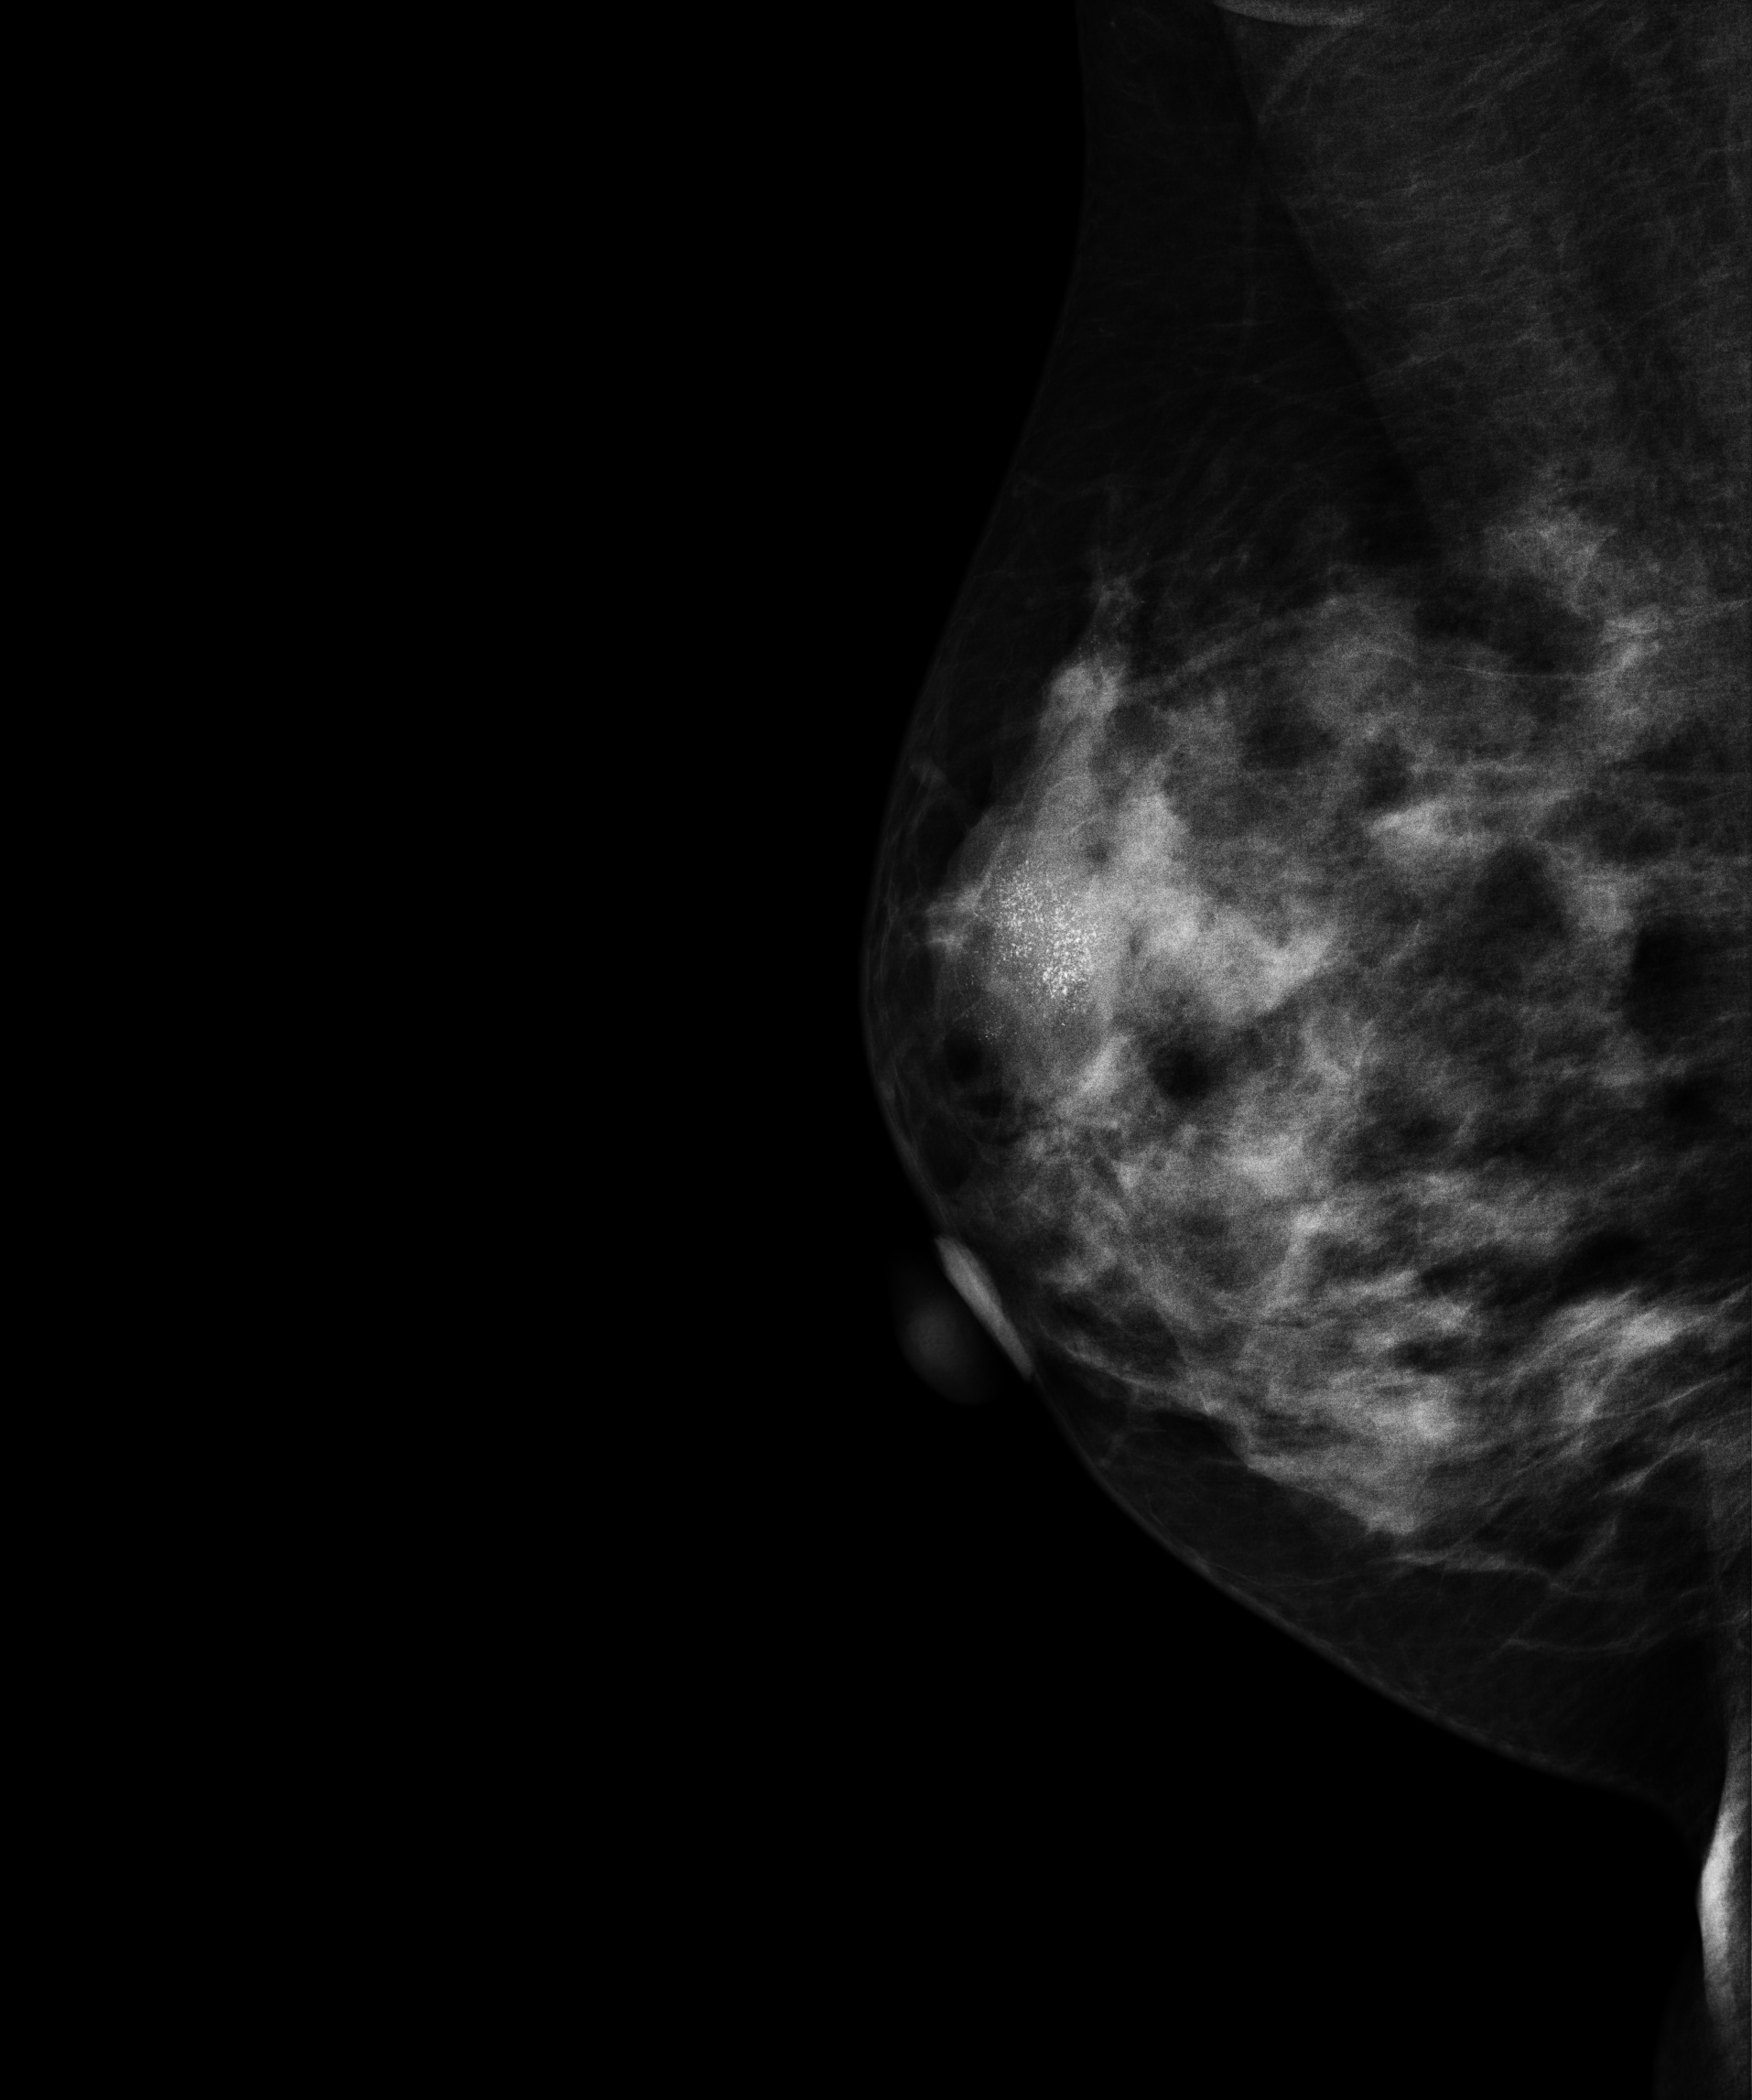
Mammogram, right breast, medio-lateral oblique view. 41-year-old patient.
This breast has a mass and calcifications, biopsy-proven malignant.